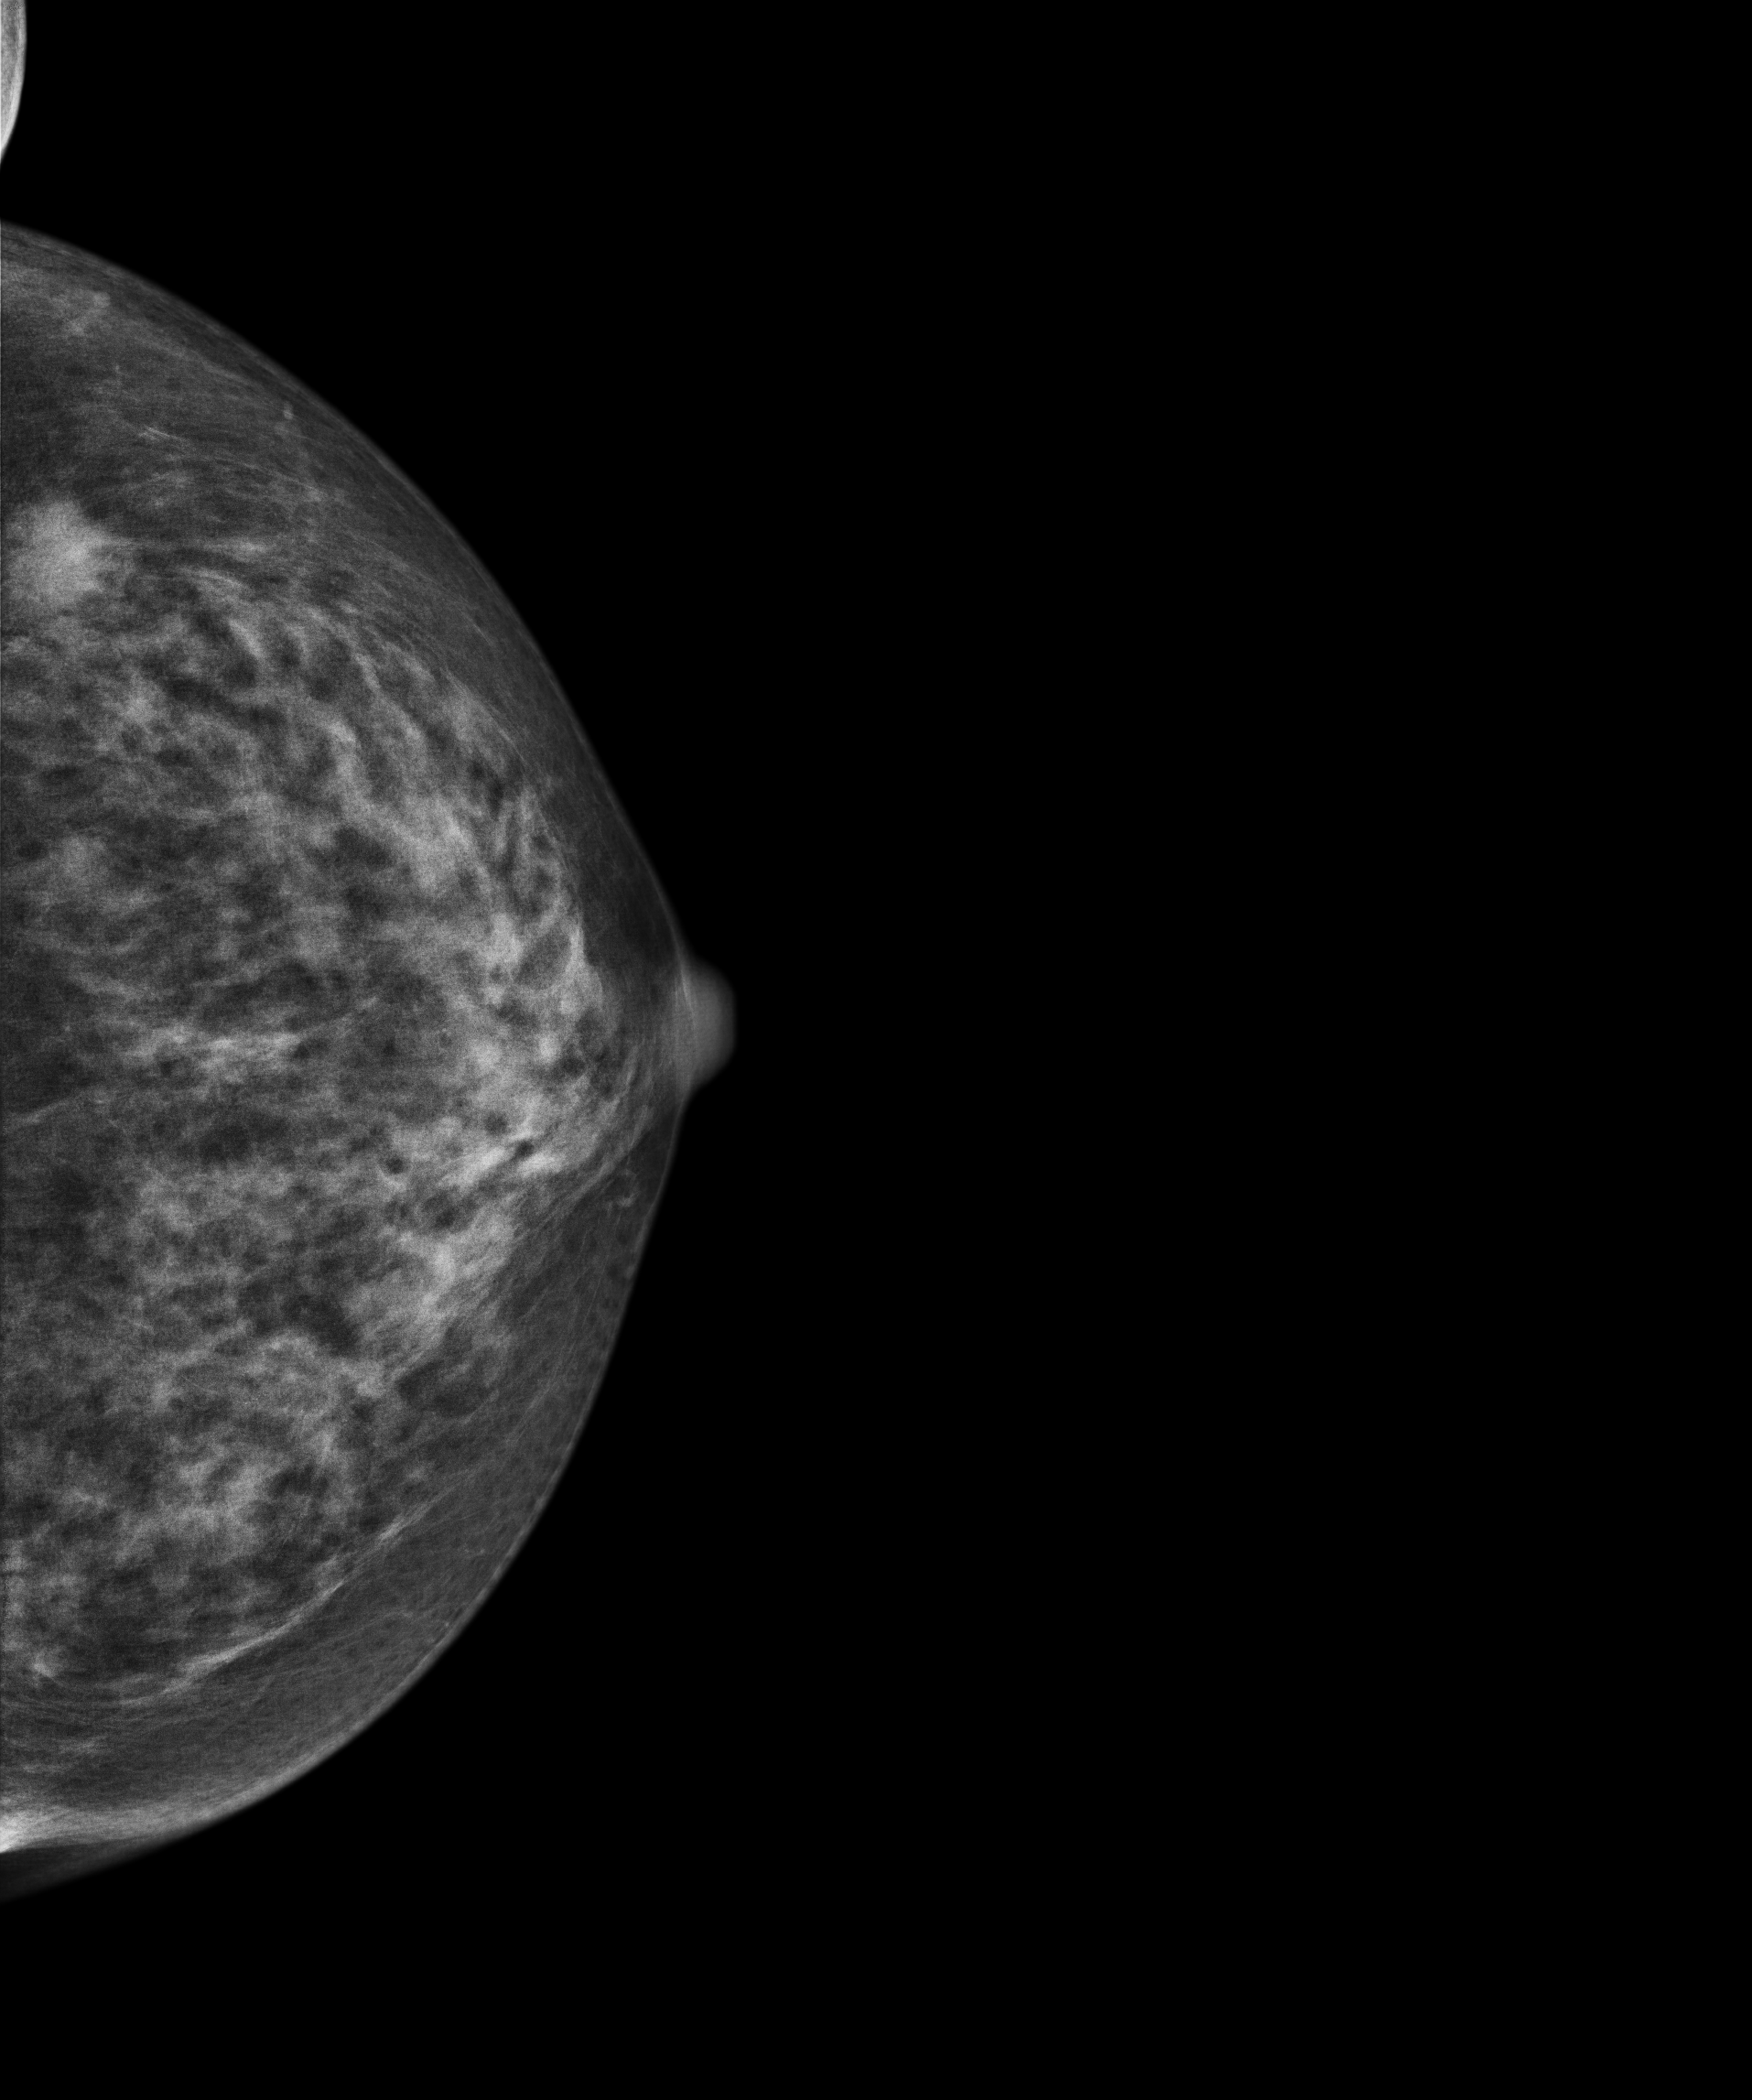
Digital mammography. Left breast, cranio-caudal projection. 63-year-old patient.
This breast has a mass, biopsy-confirmed malignant.